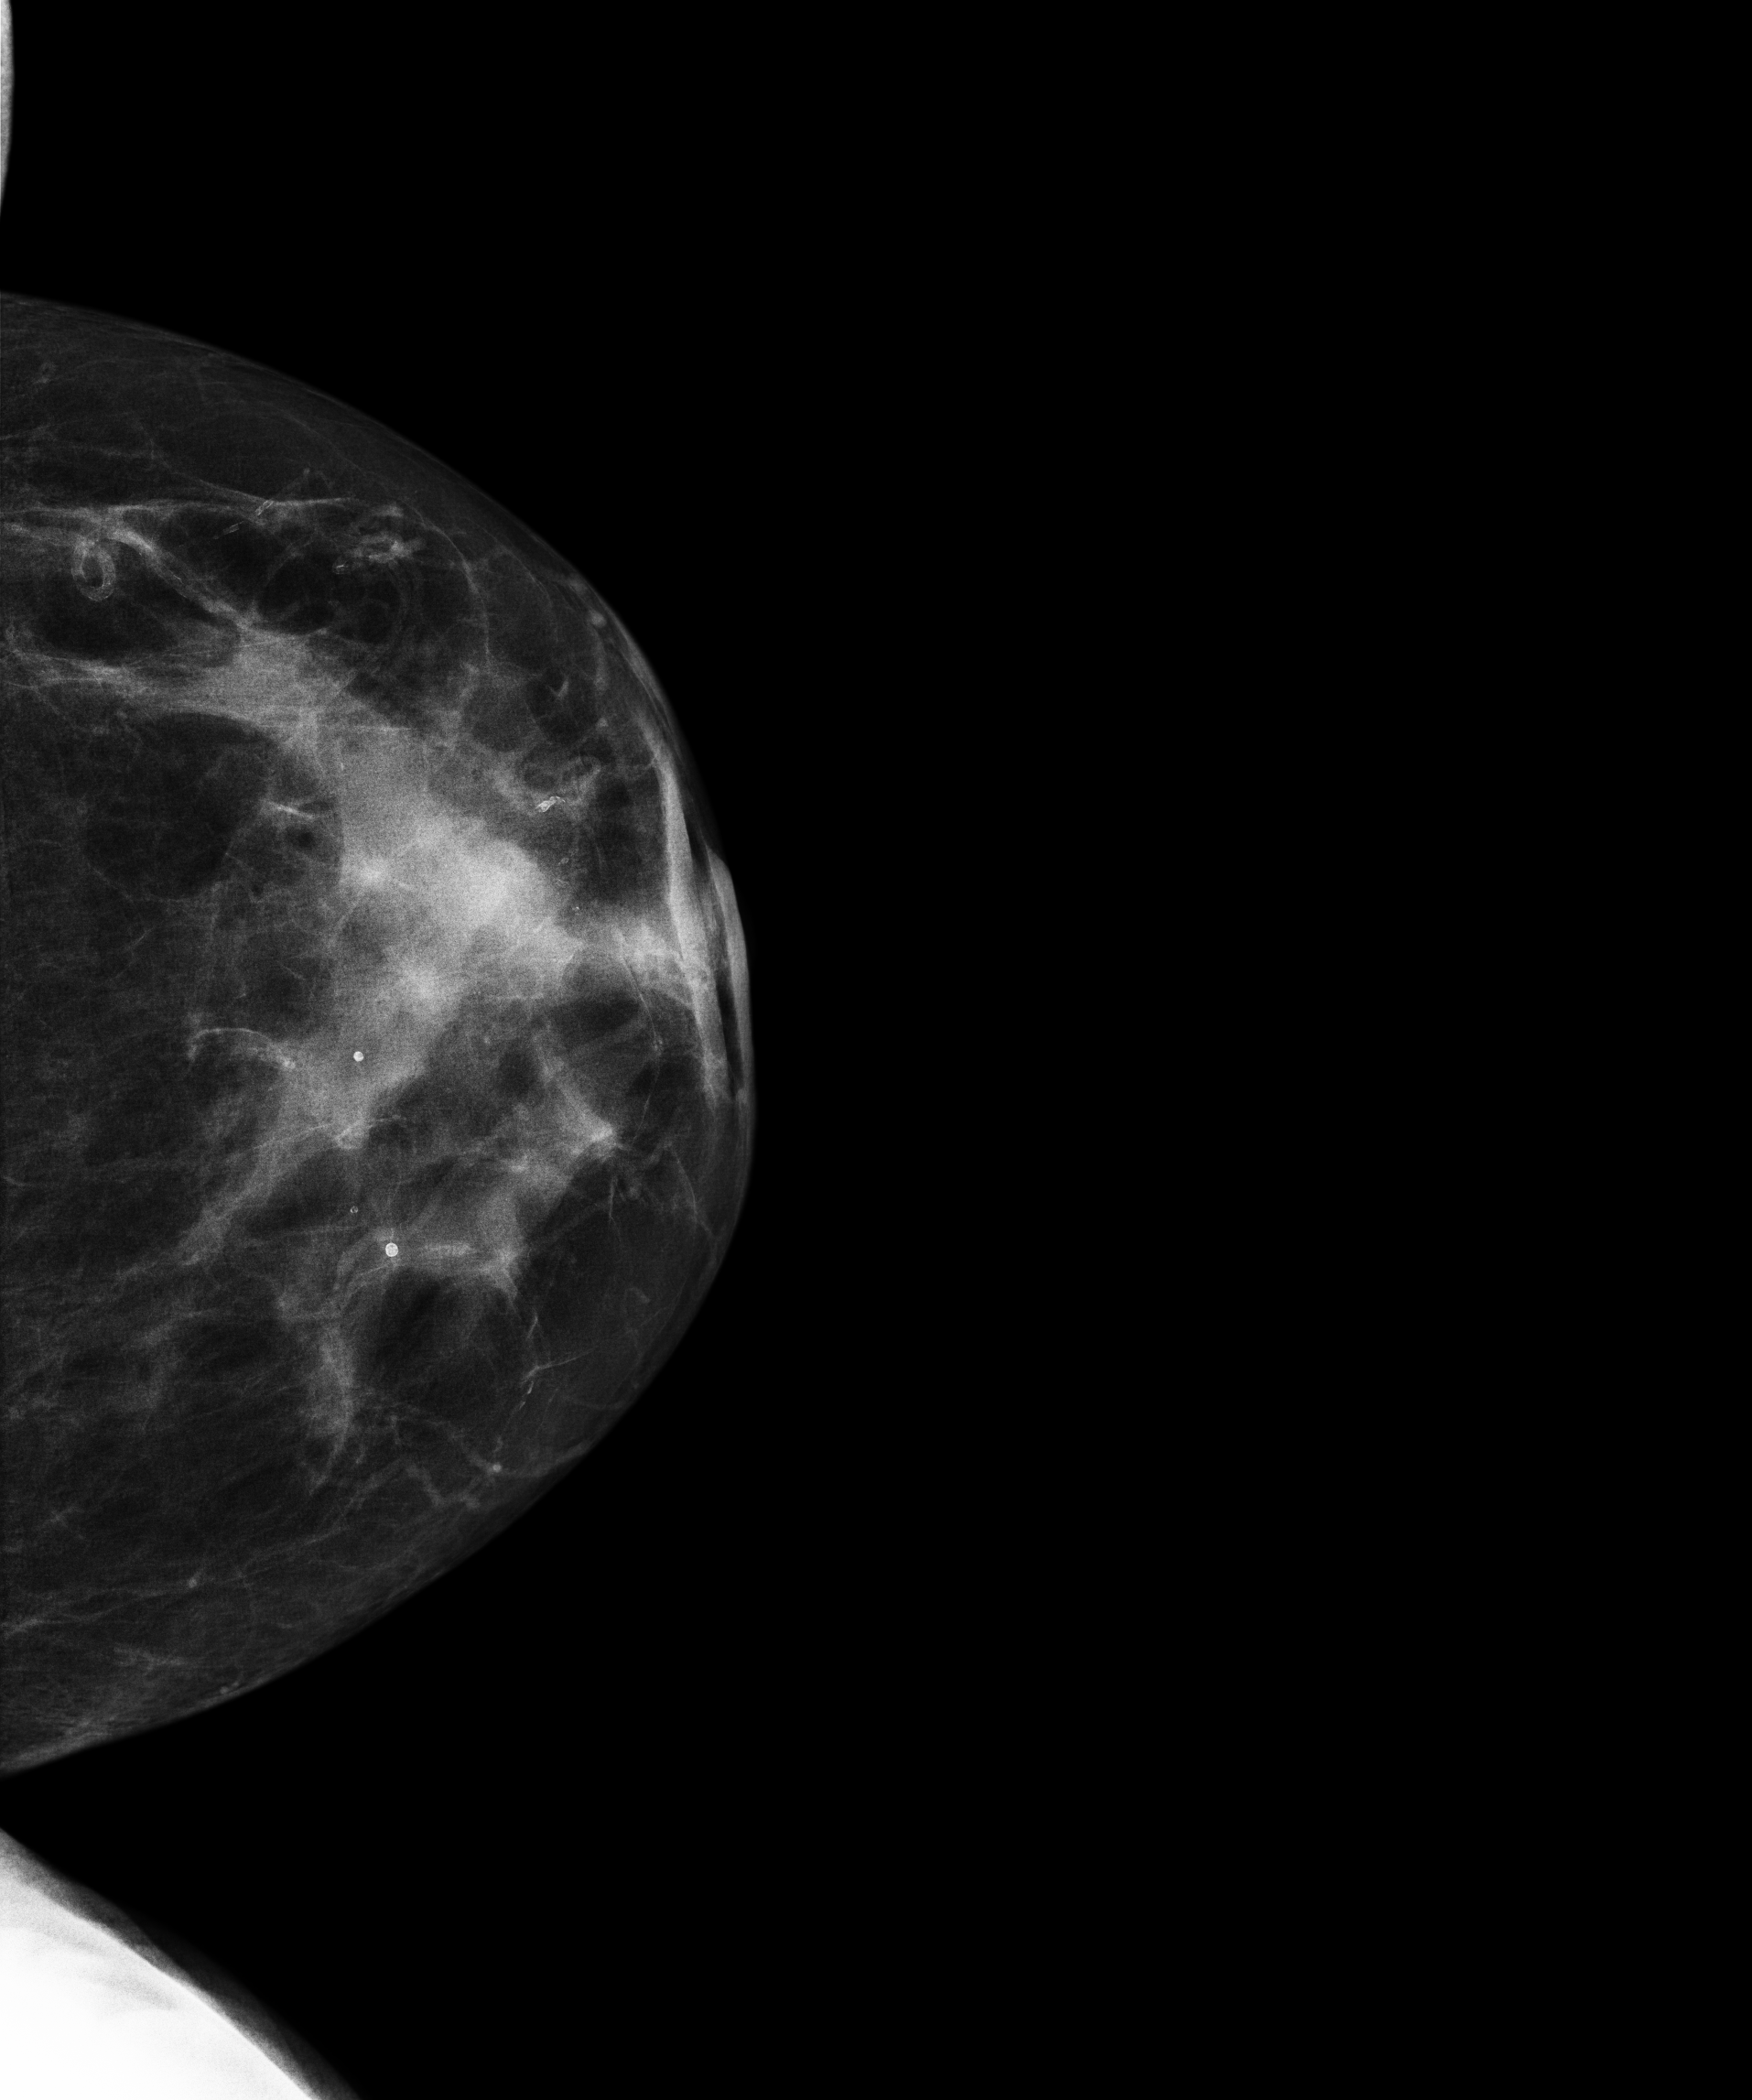
Digital mammography. Left breast, cranio-caudal projection. 61 y/o patient.
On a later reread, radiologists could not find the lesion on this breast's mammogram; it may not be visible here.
This breast has a mass and calcifications, biopsy-proven benign.